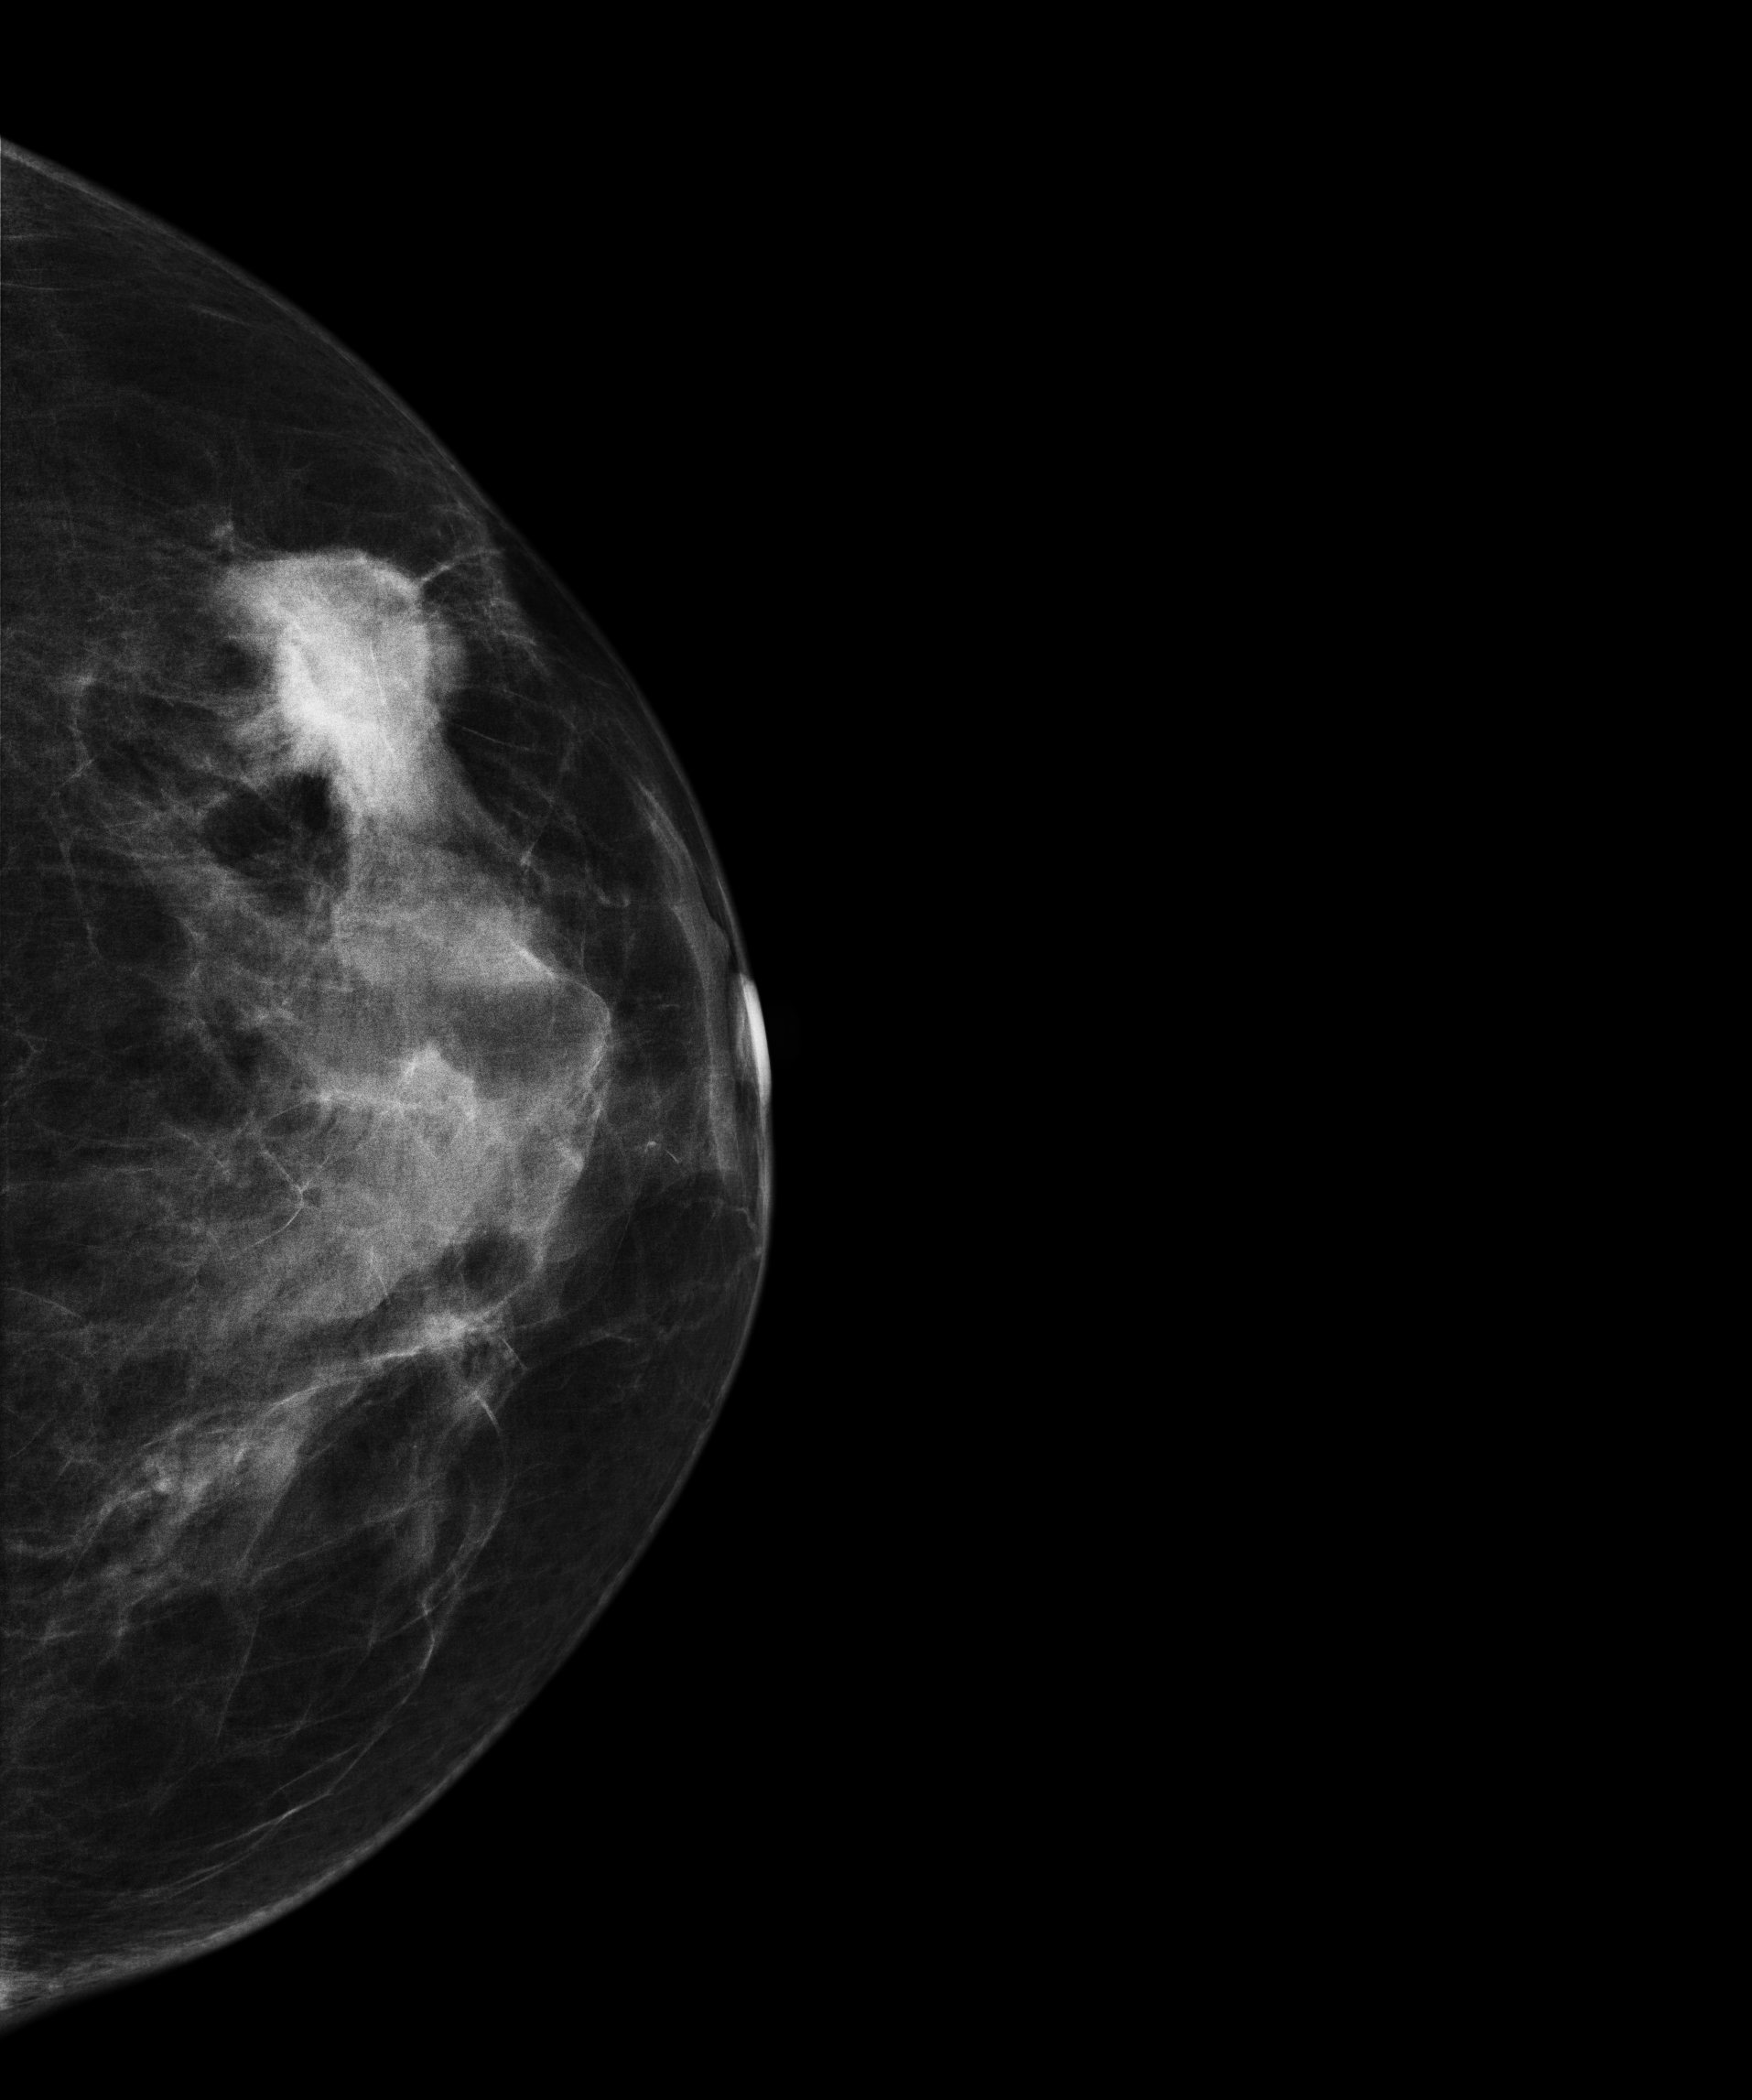
Left-breast mammogram, CC. Patient age 62.
This breast has a mass, biopsy-proven malignant.